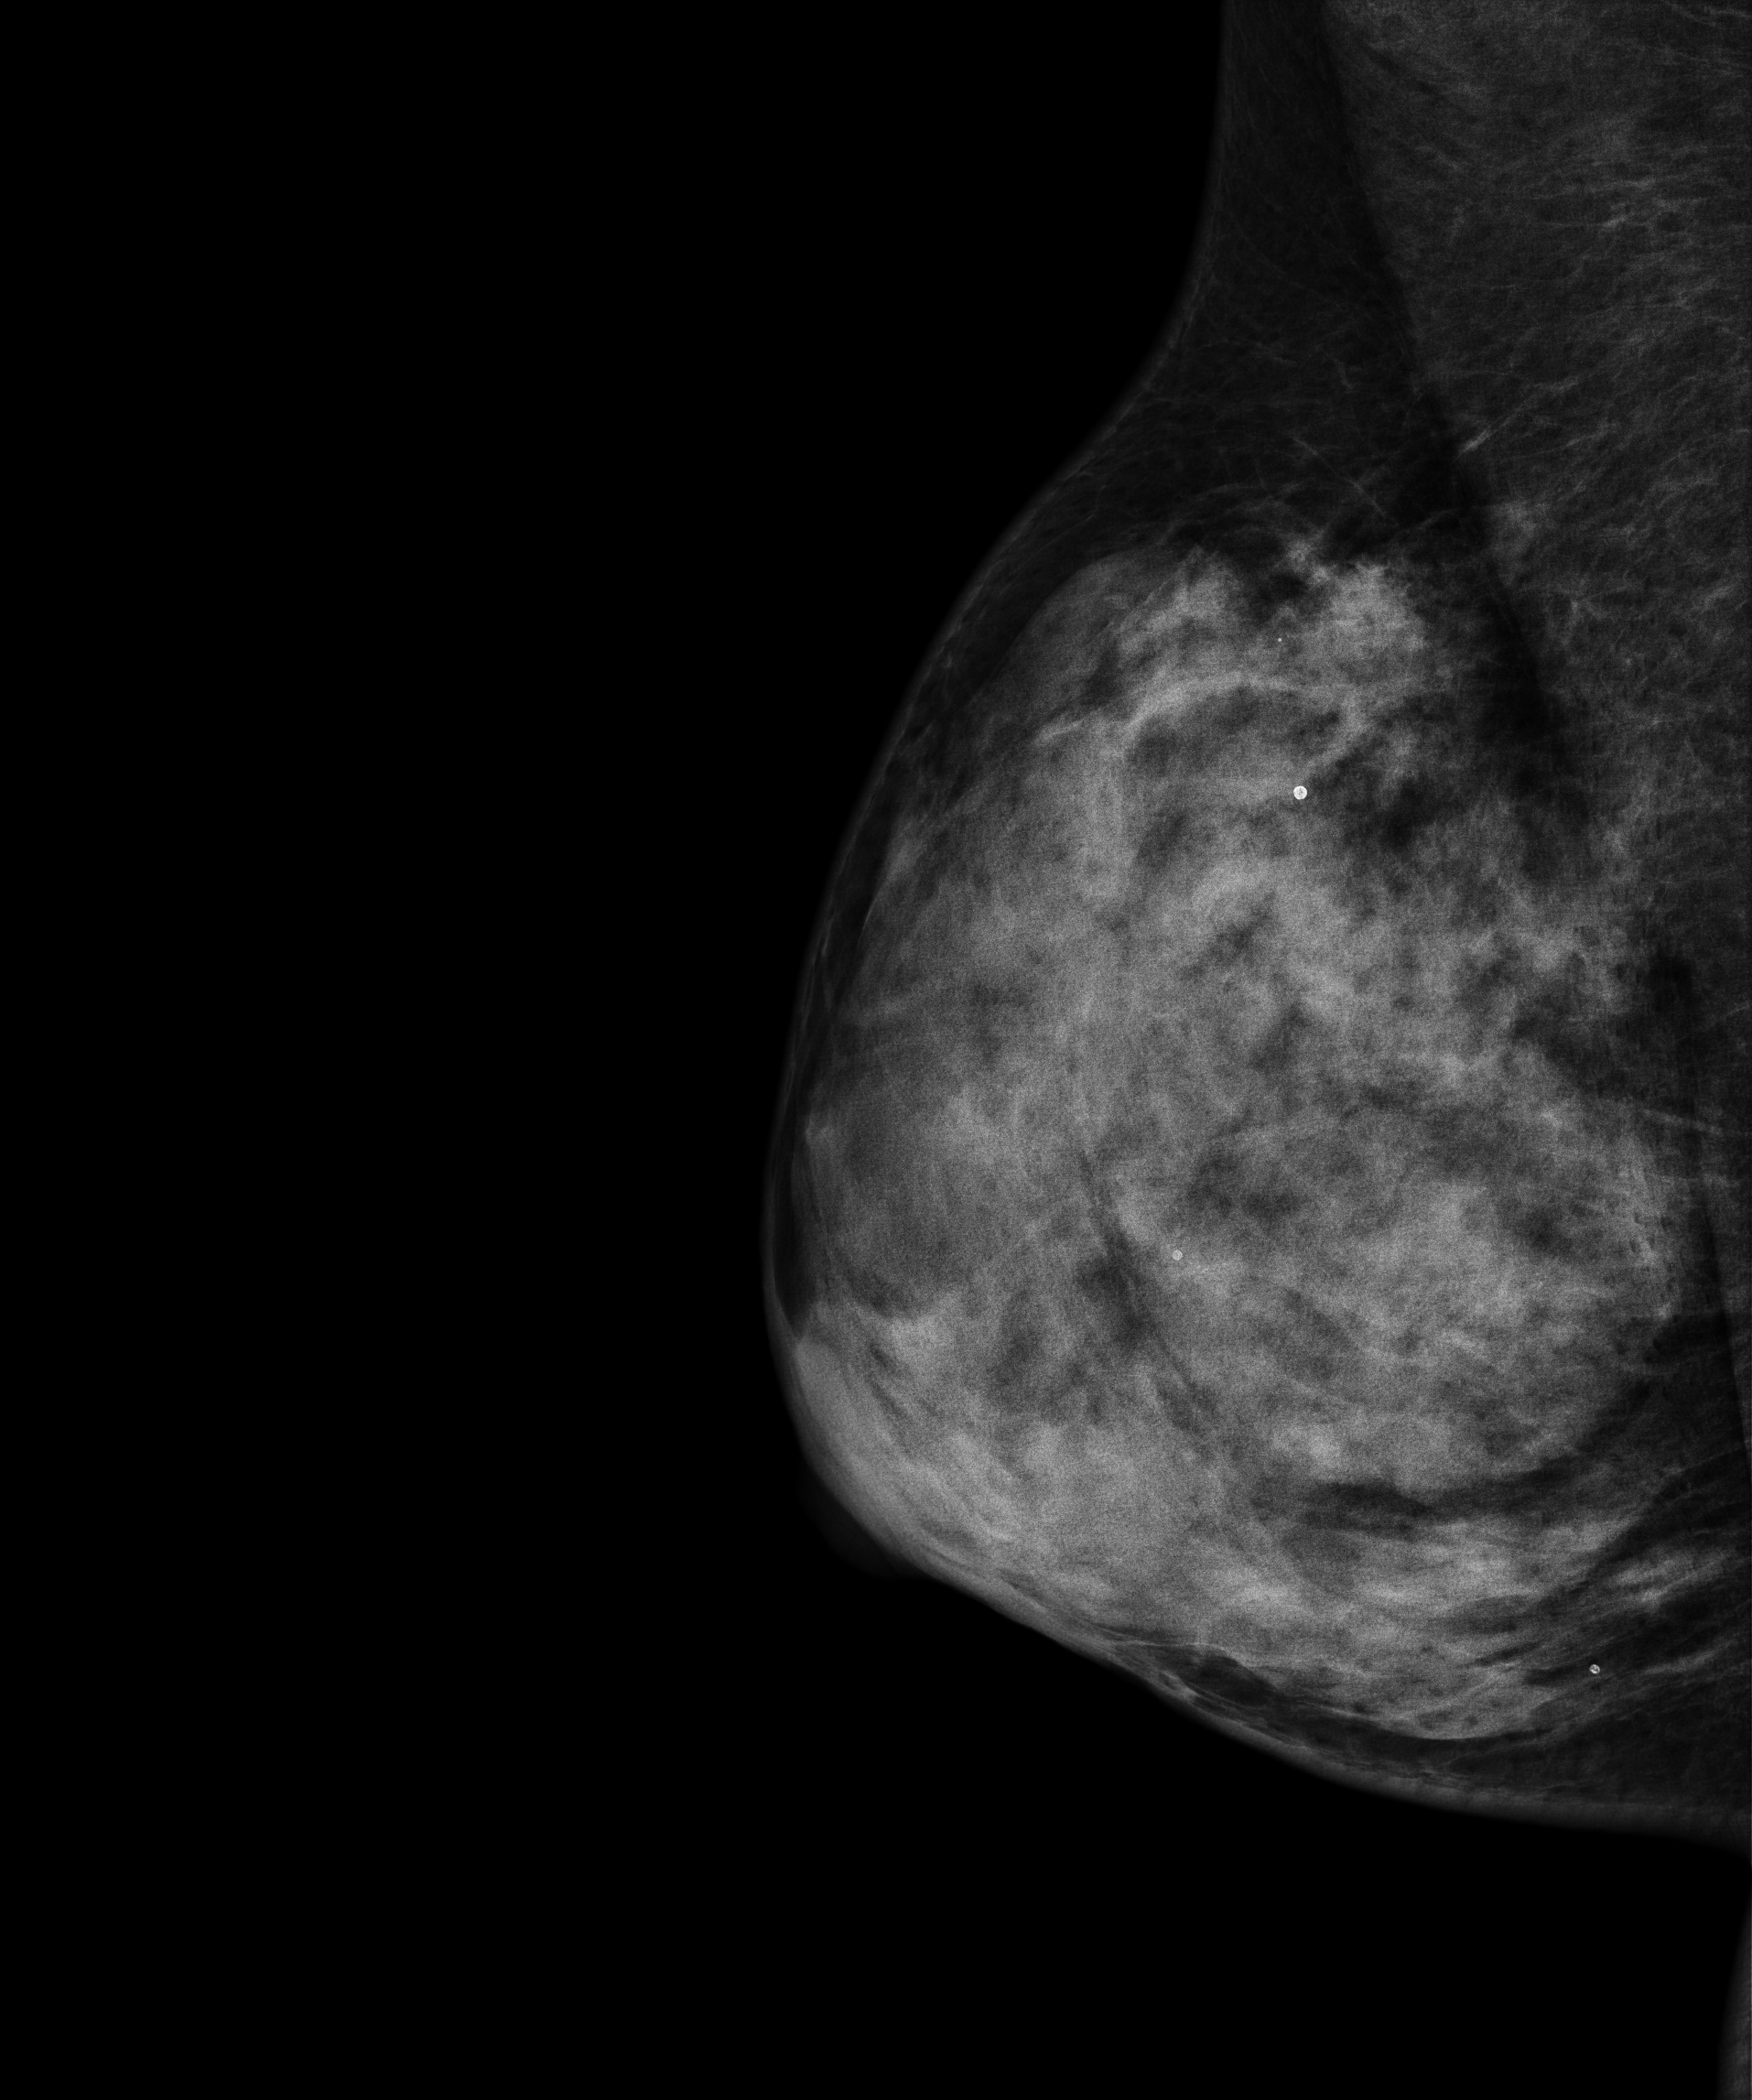
Right-breast mammogram, medio-lateral oblique. 46 y/o patient.
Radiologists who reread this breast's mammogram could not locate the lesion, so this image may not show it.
This breast has a mass and calcifications, biopsy-confirmed malignant. Molecular subtype: luminal B.